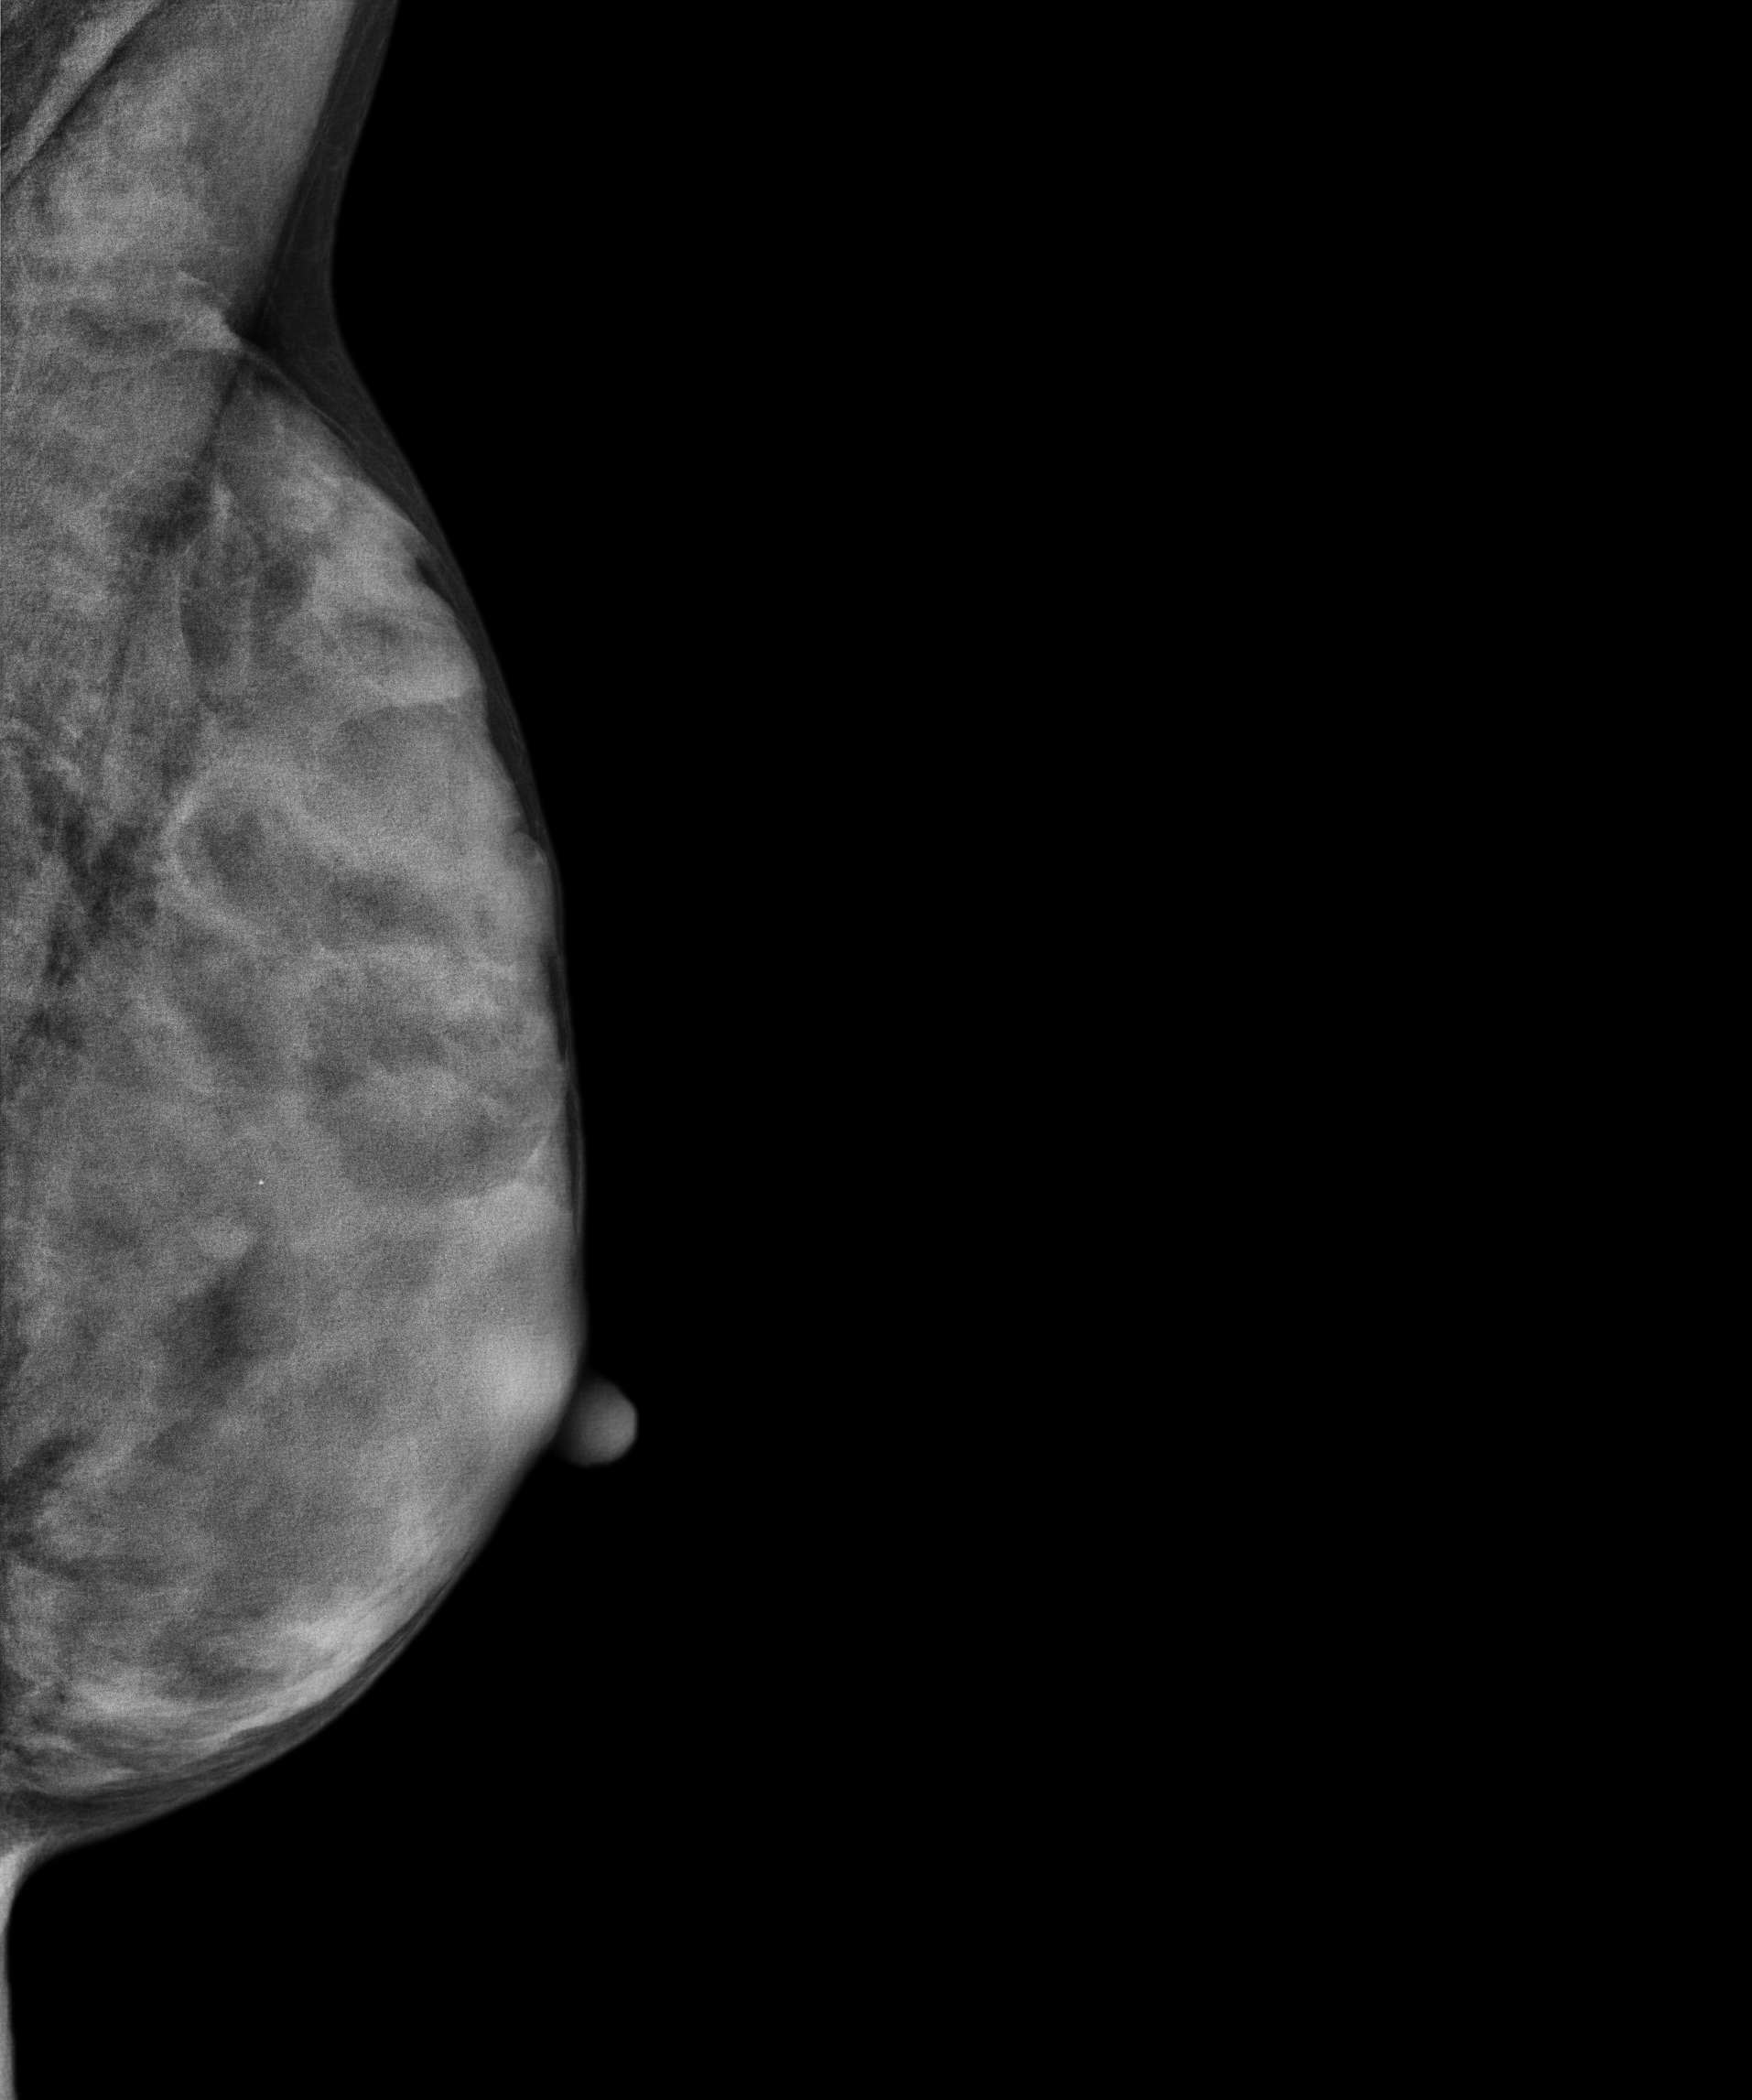
MLO mammogram of the left breast. 31 y/o patient.
Contralateral breast — no documented abnormality on this side.